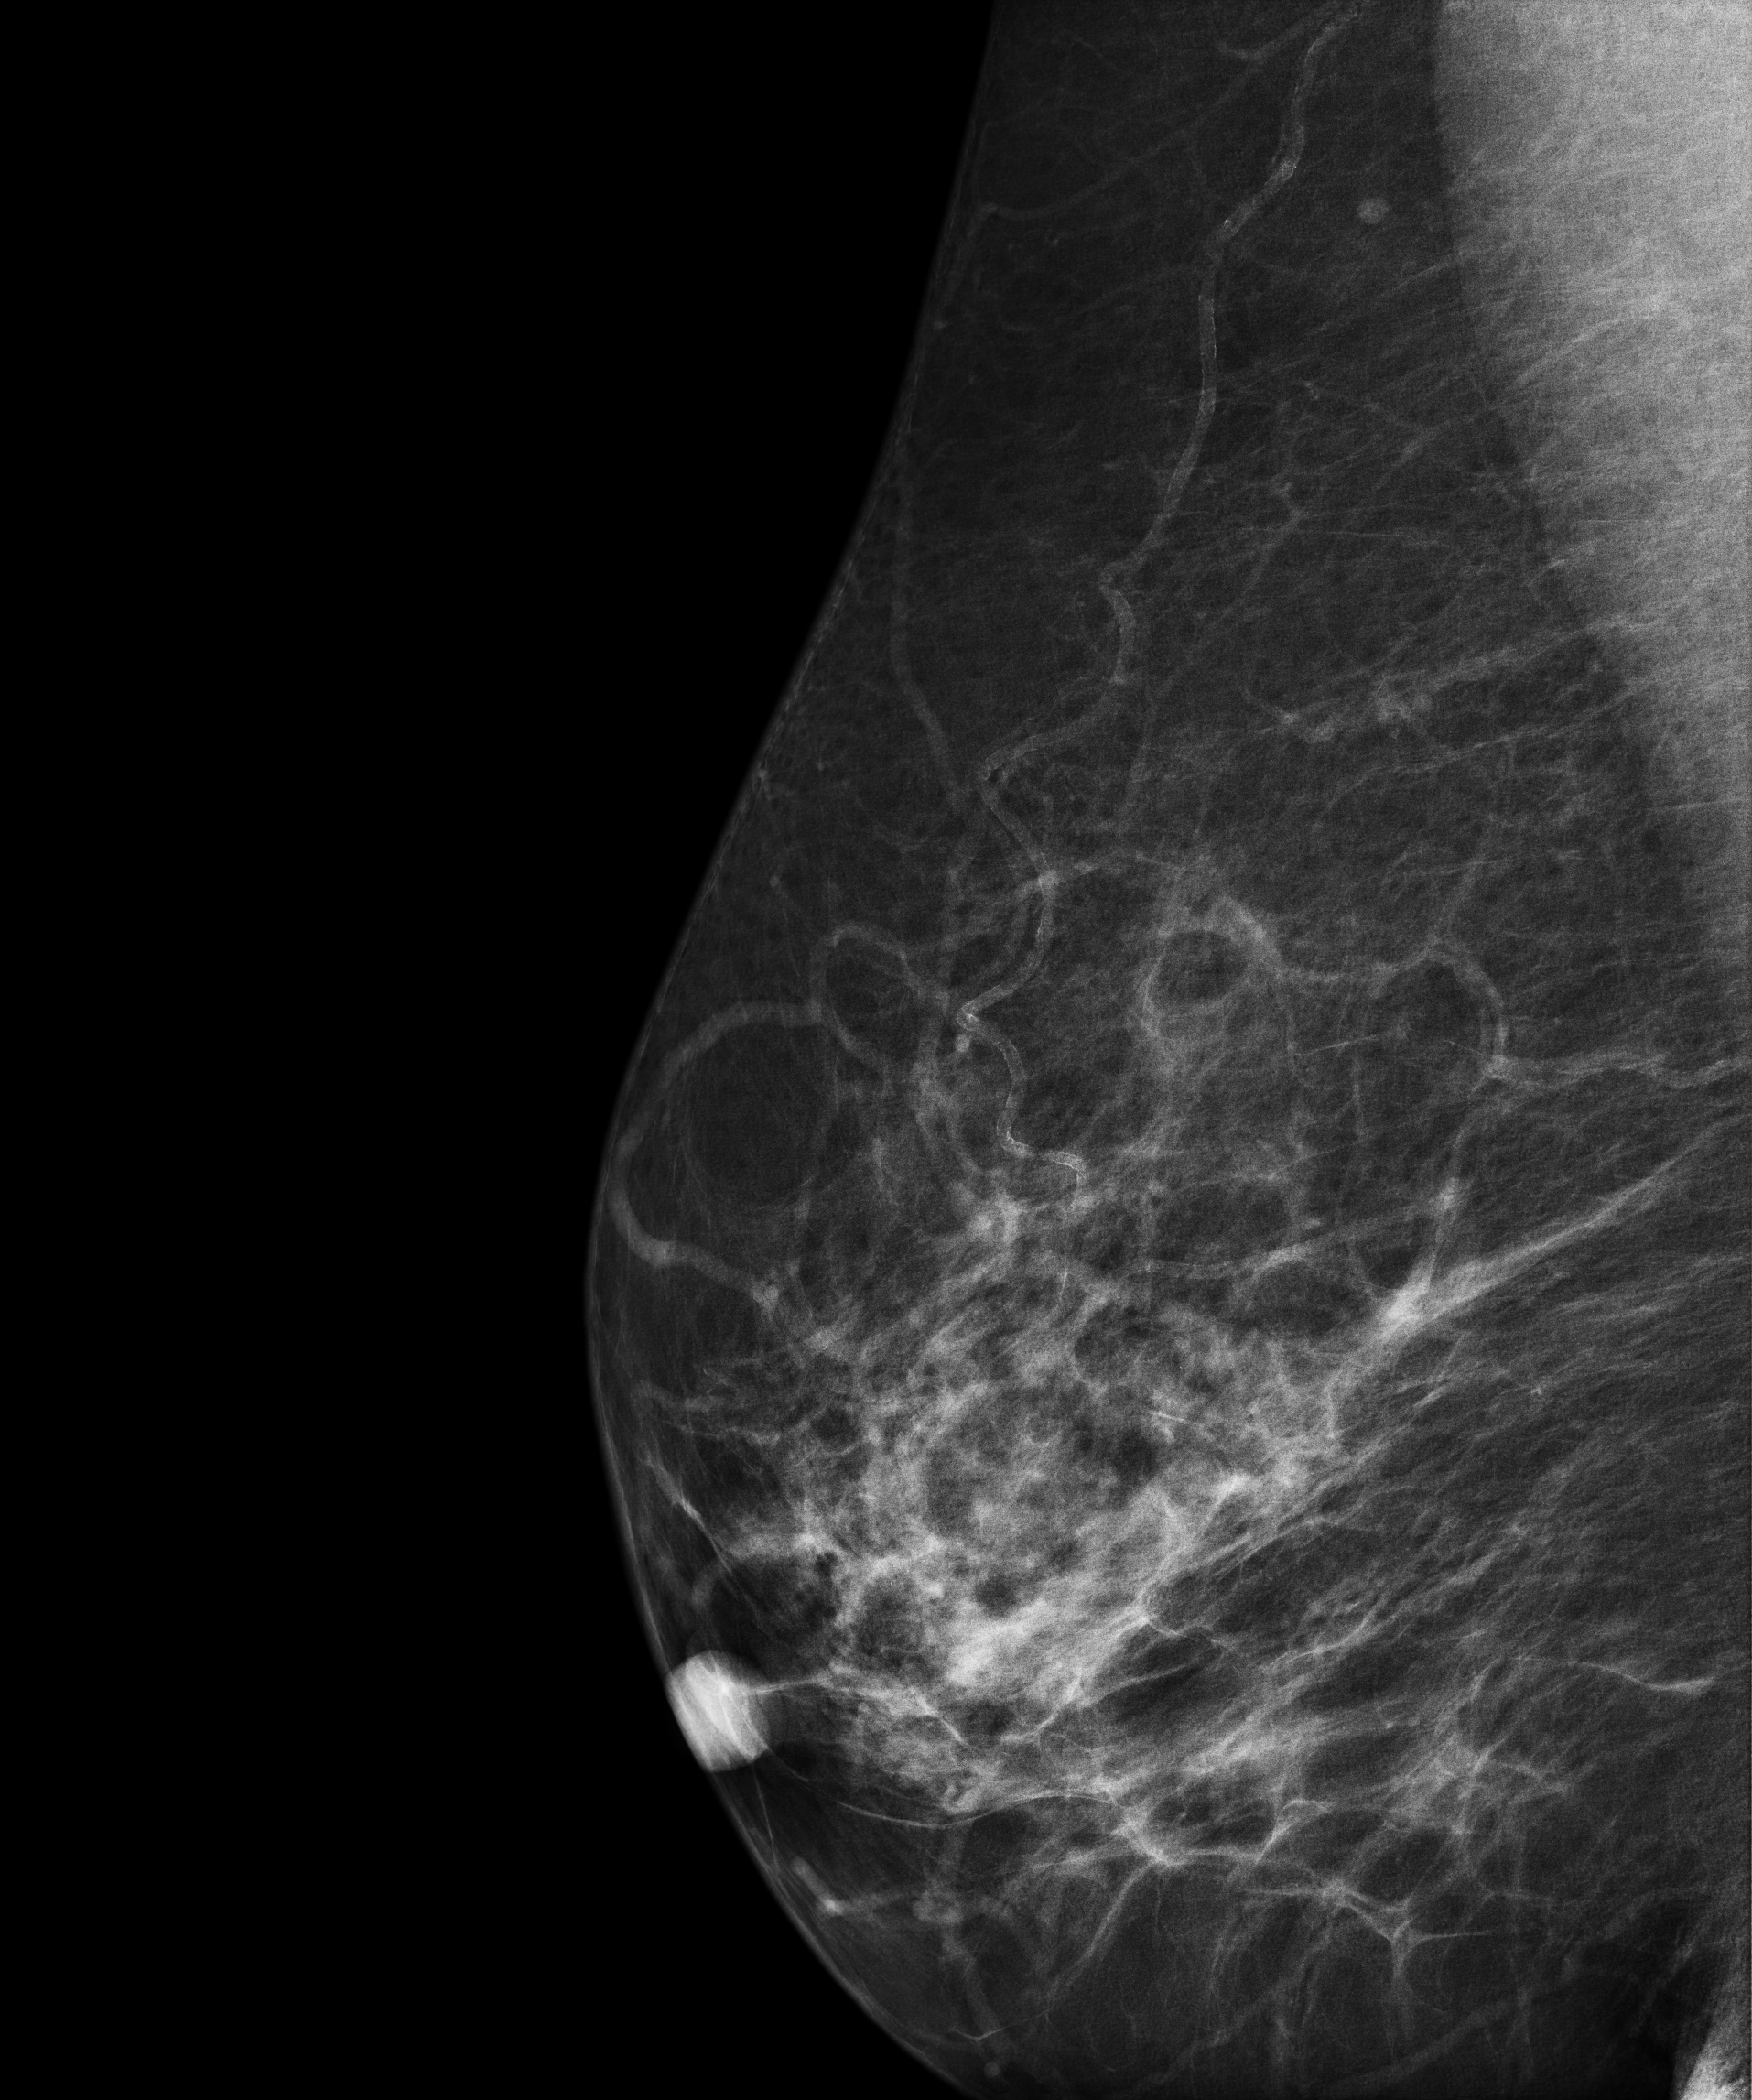
Mammogram, right breast, medio-lateral oblique view. 66-year-old patient.
Contralateral breast — no documented abnormality on this side.